Digital mammography. Right breast, CC projection. 46 y/o patient.
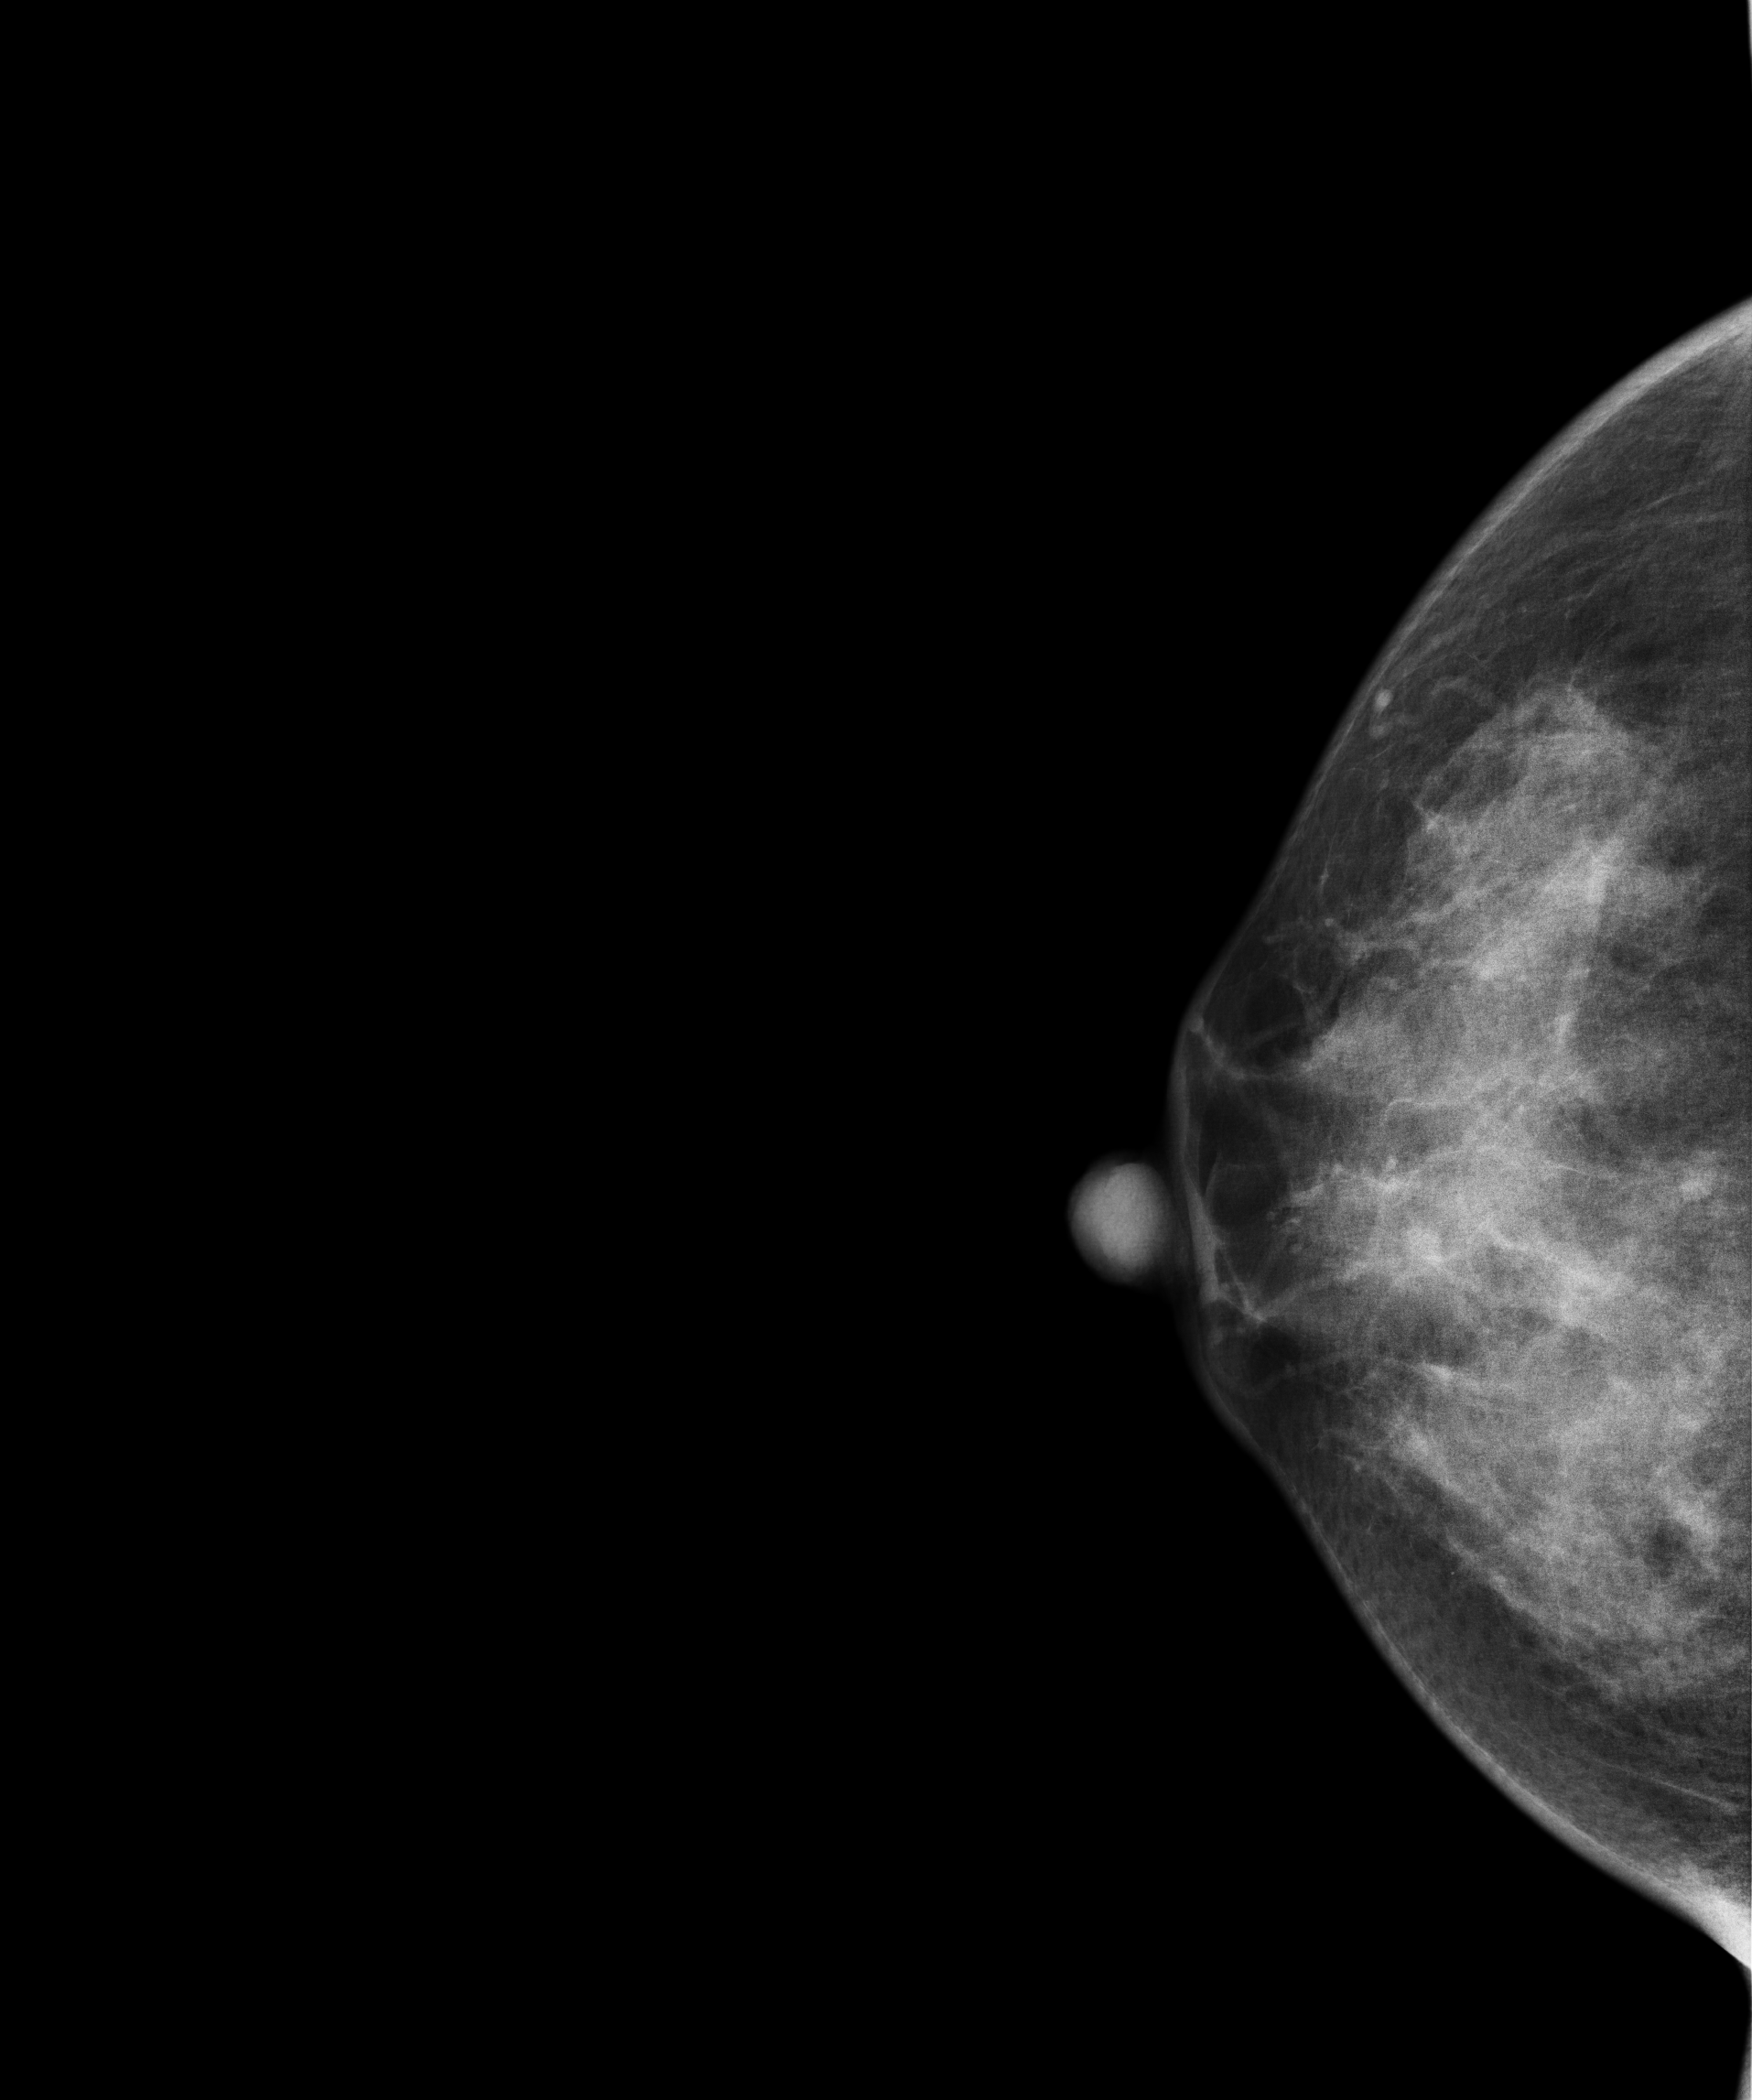
Contralateral breast — no documented abnormality on this side.